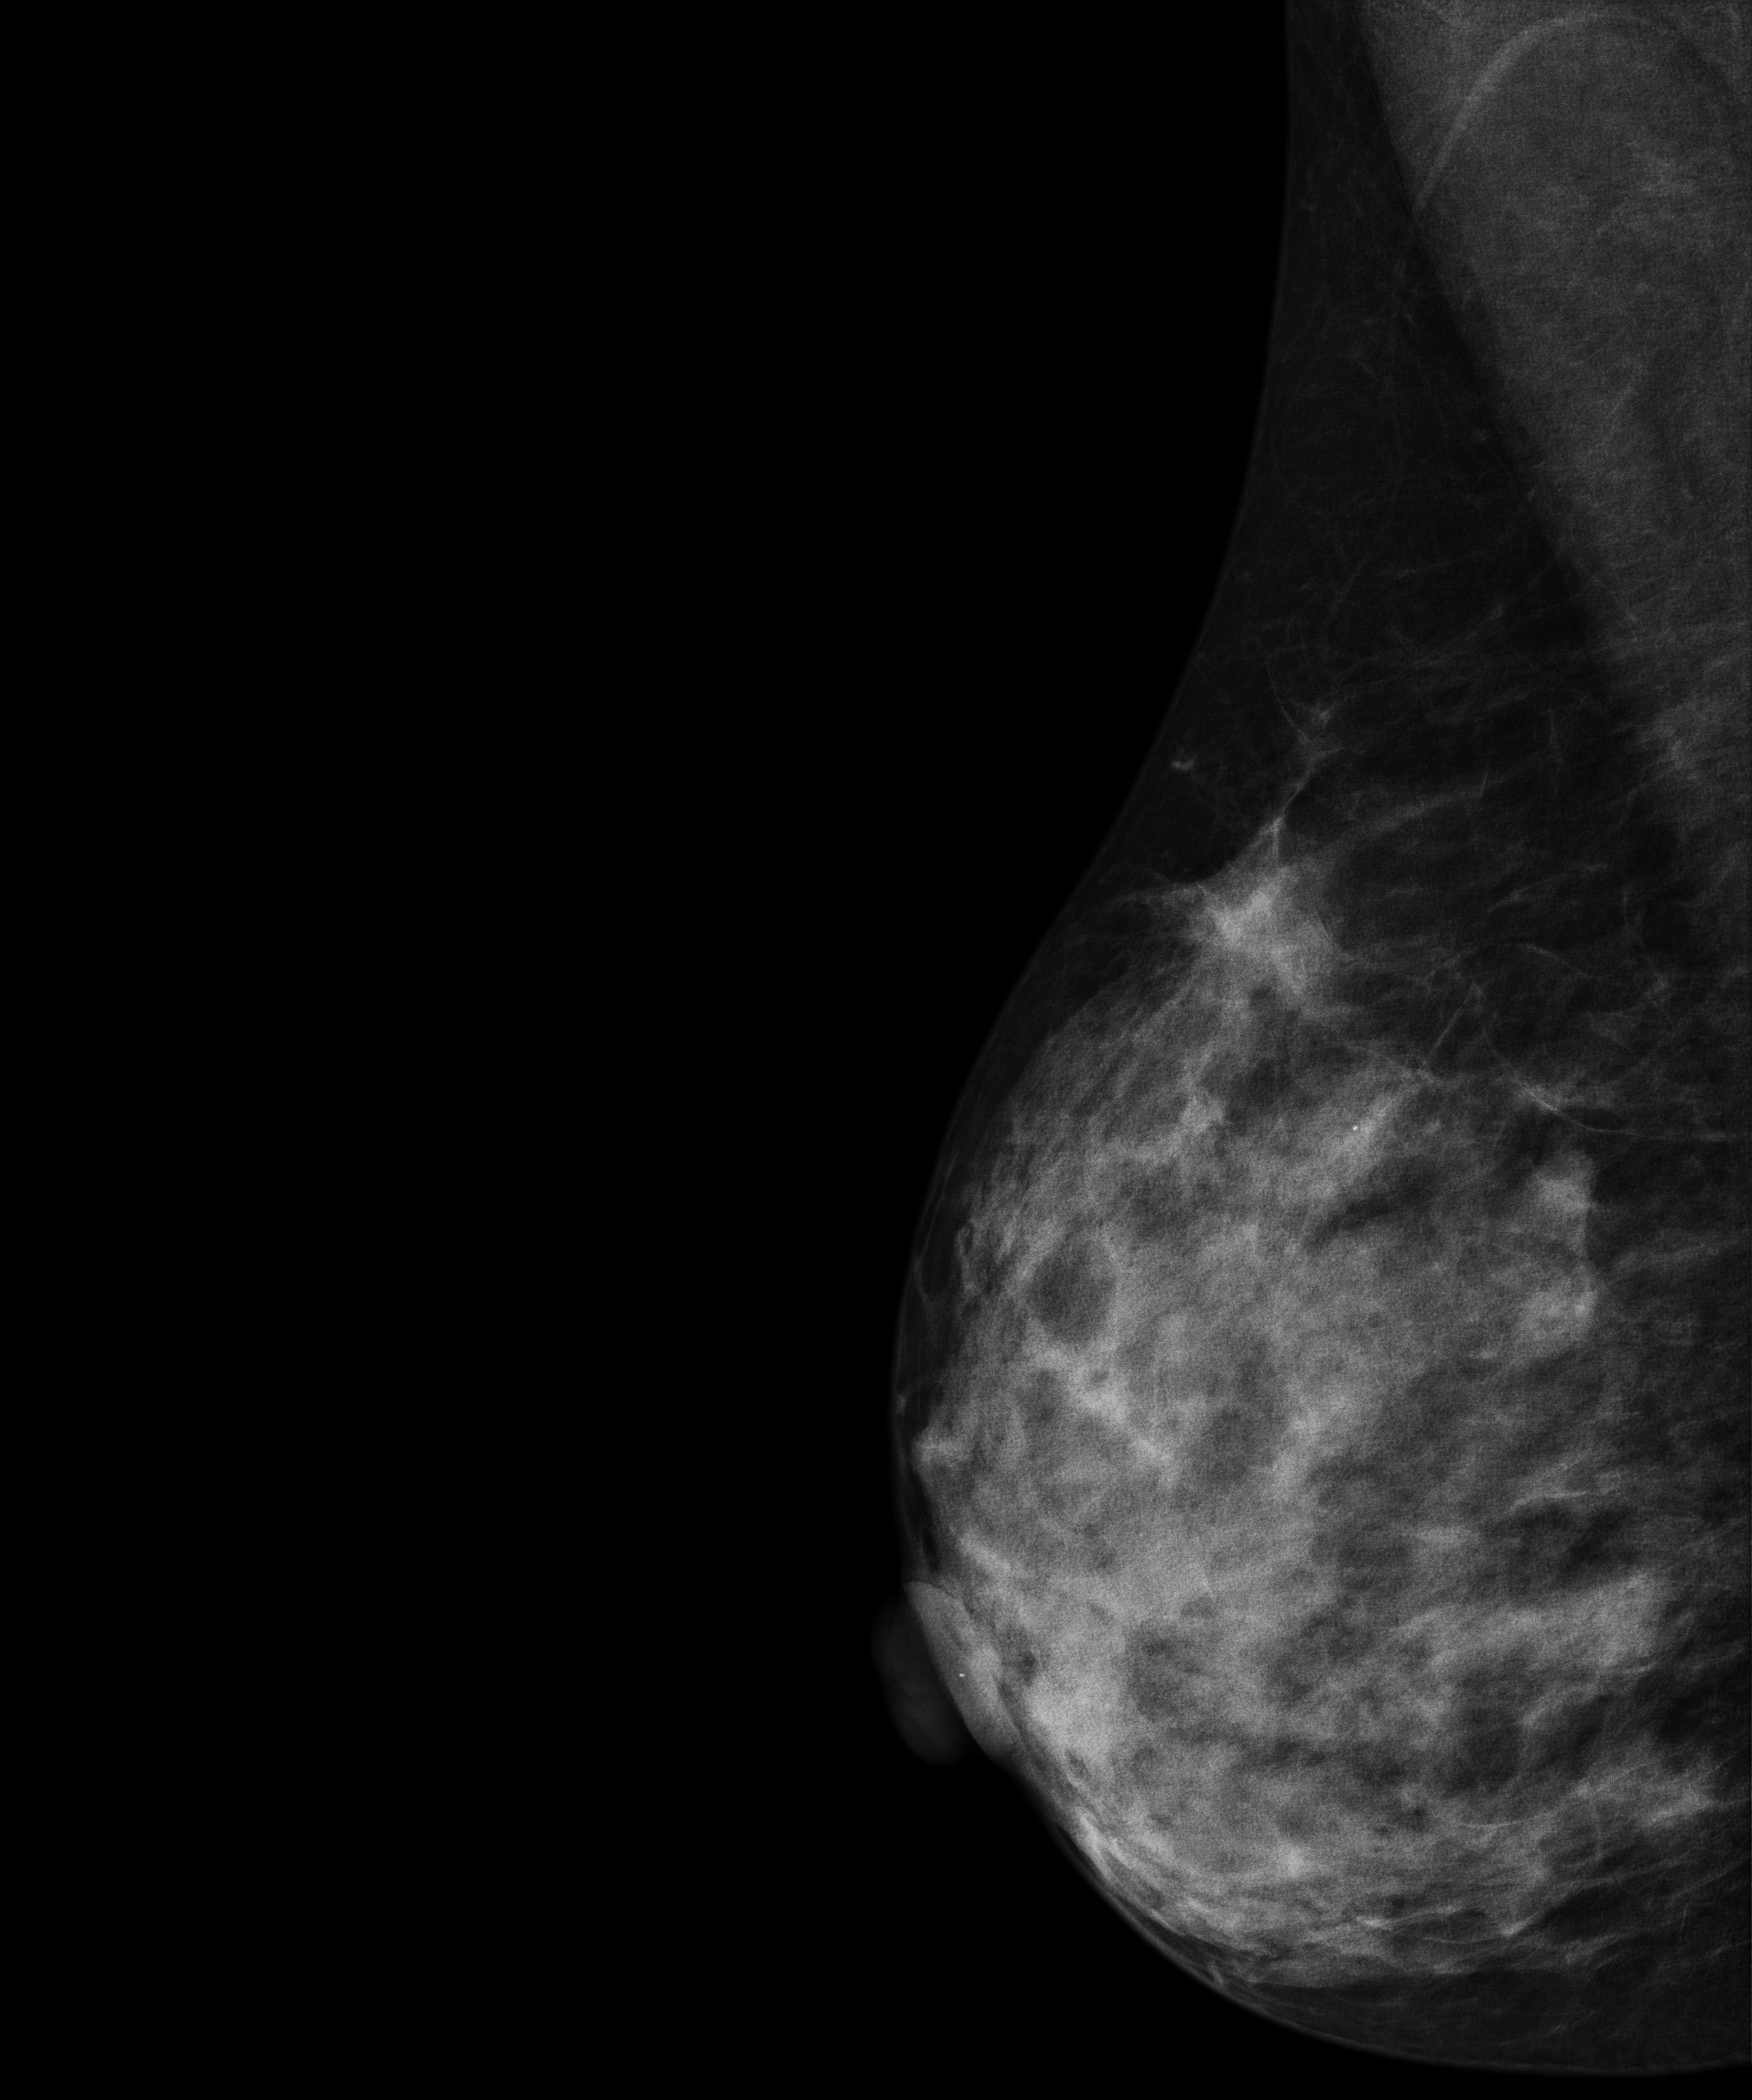
Mammogram — right MLO. Patient age 44.
This breast has a mass and calcifications, pathology-confirmed malignant. Molecular subtype: luminal A.